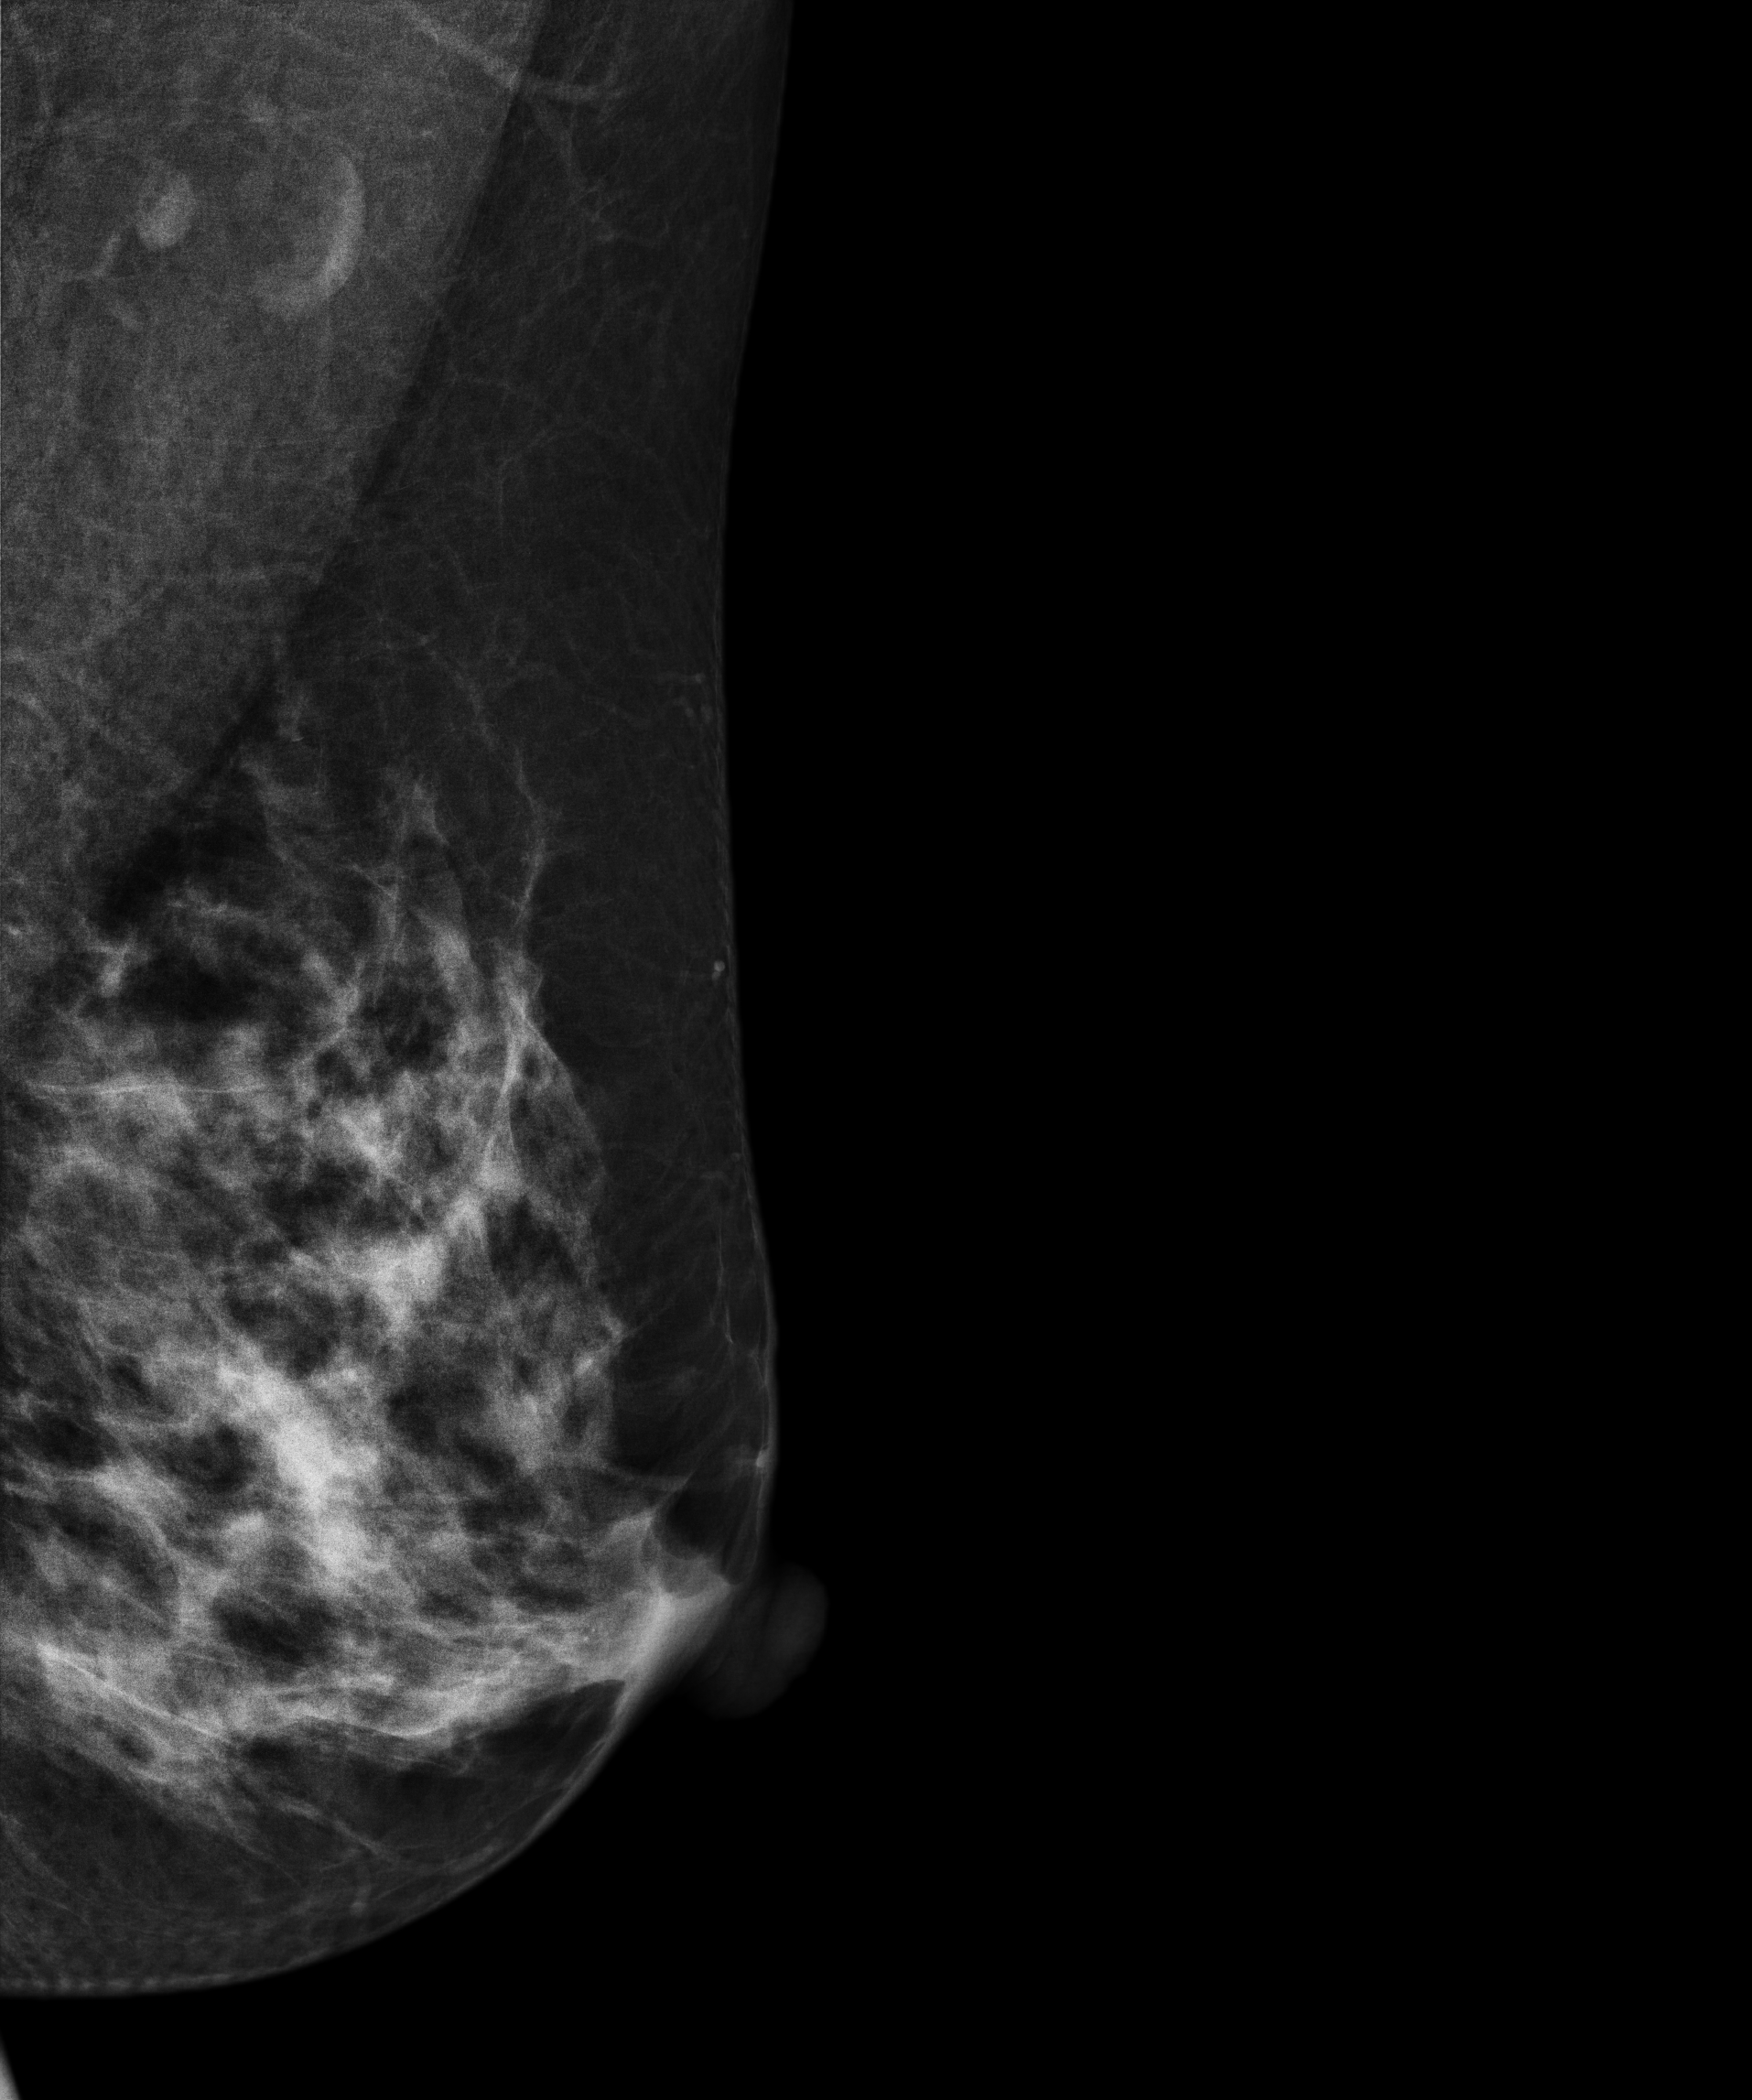
Mammogram — left MLO. 50 y/o patient.
Contralateral breast — no documented abnormality on this side.